Mammogram, left breast, CC view. 27-year-old patient.
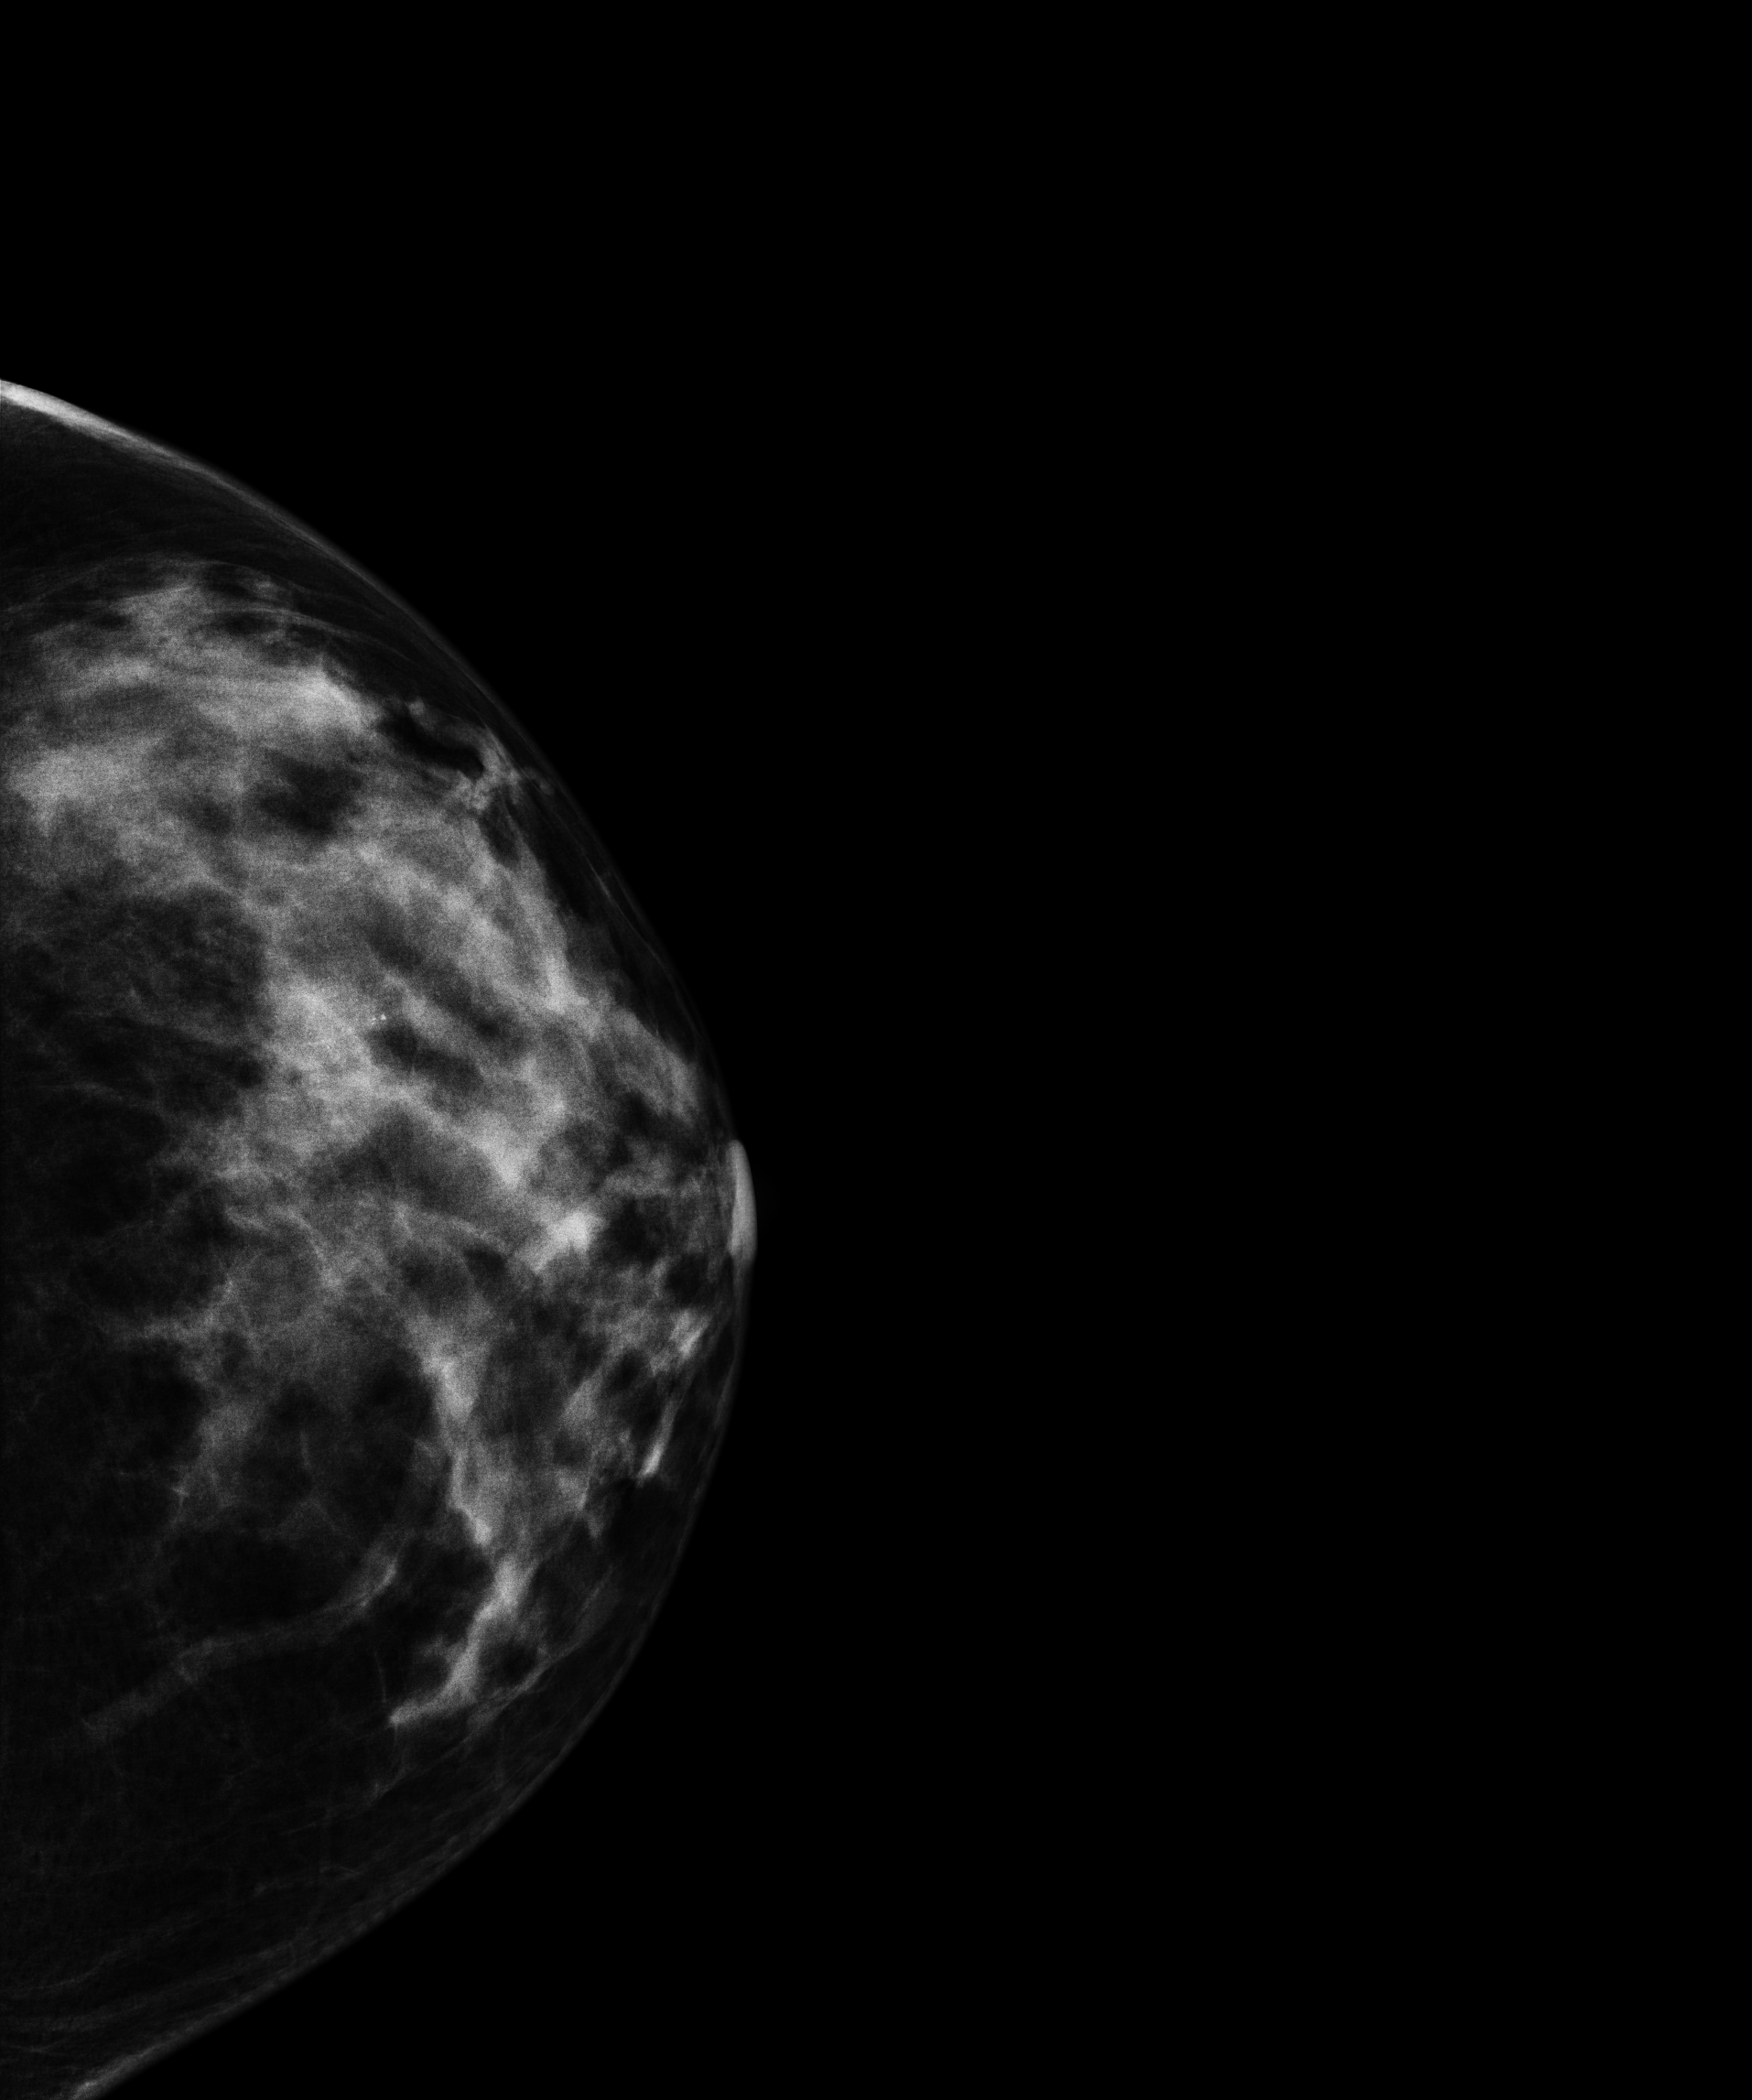
This breast has calcifications, biopsy-proven malignant.